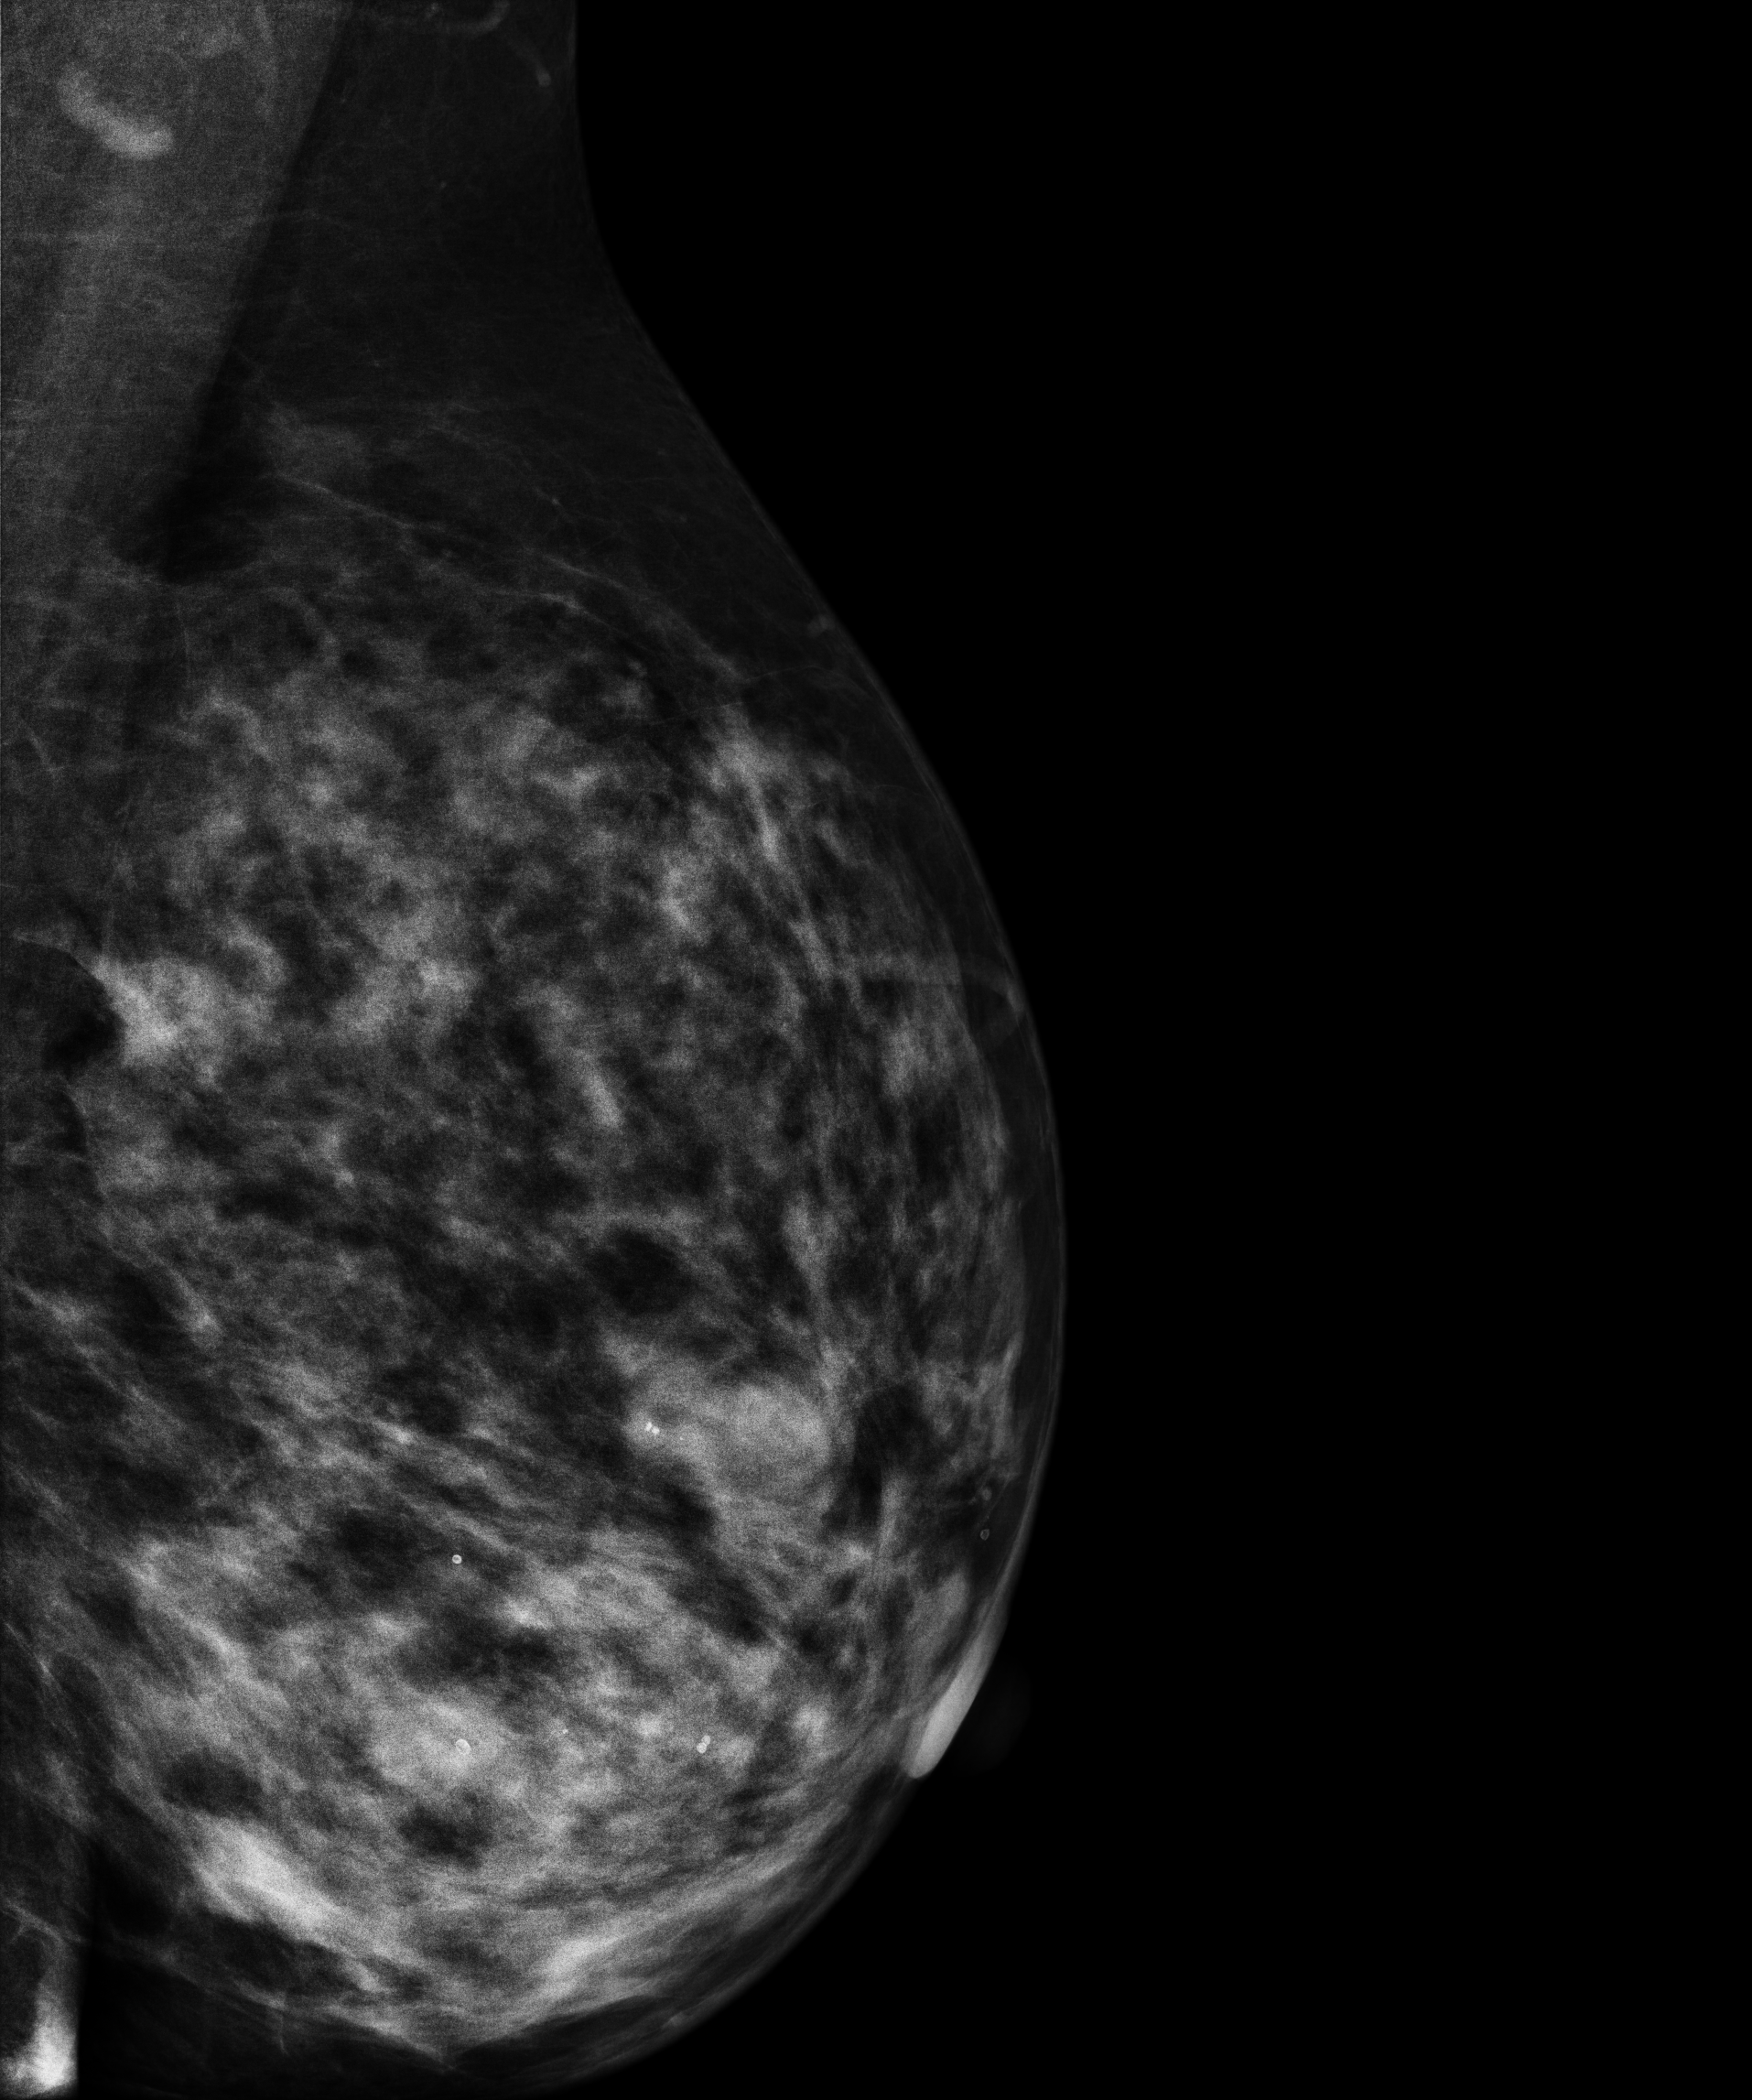
Digital mammography. Left breast, MLO projection. 40 y/o patient.
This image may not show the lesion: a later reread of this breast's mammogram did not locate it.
This breast has a mass and calcifications, biopsy-proven benign.